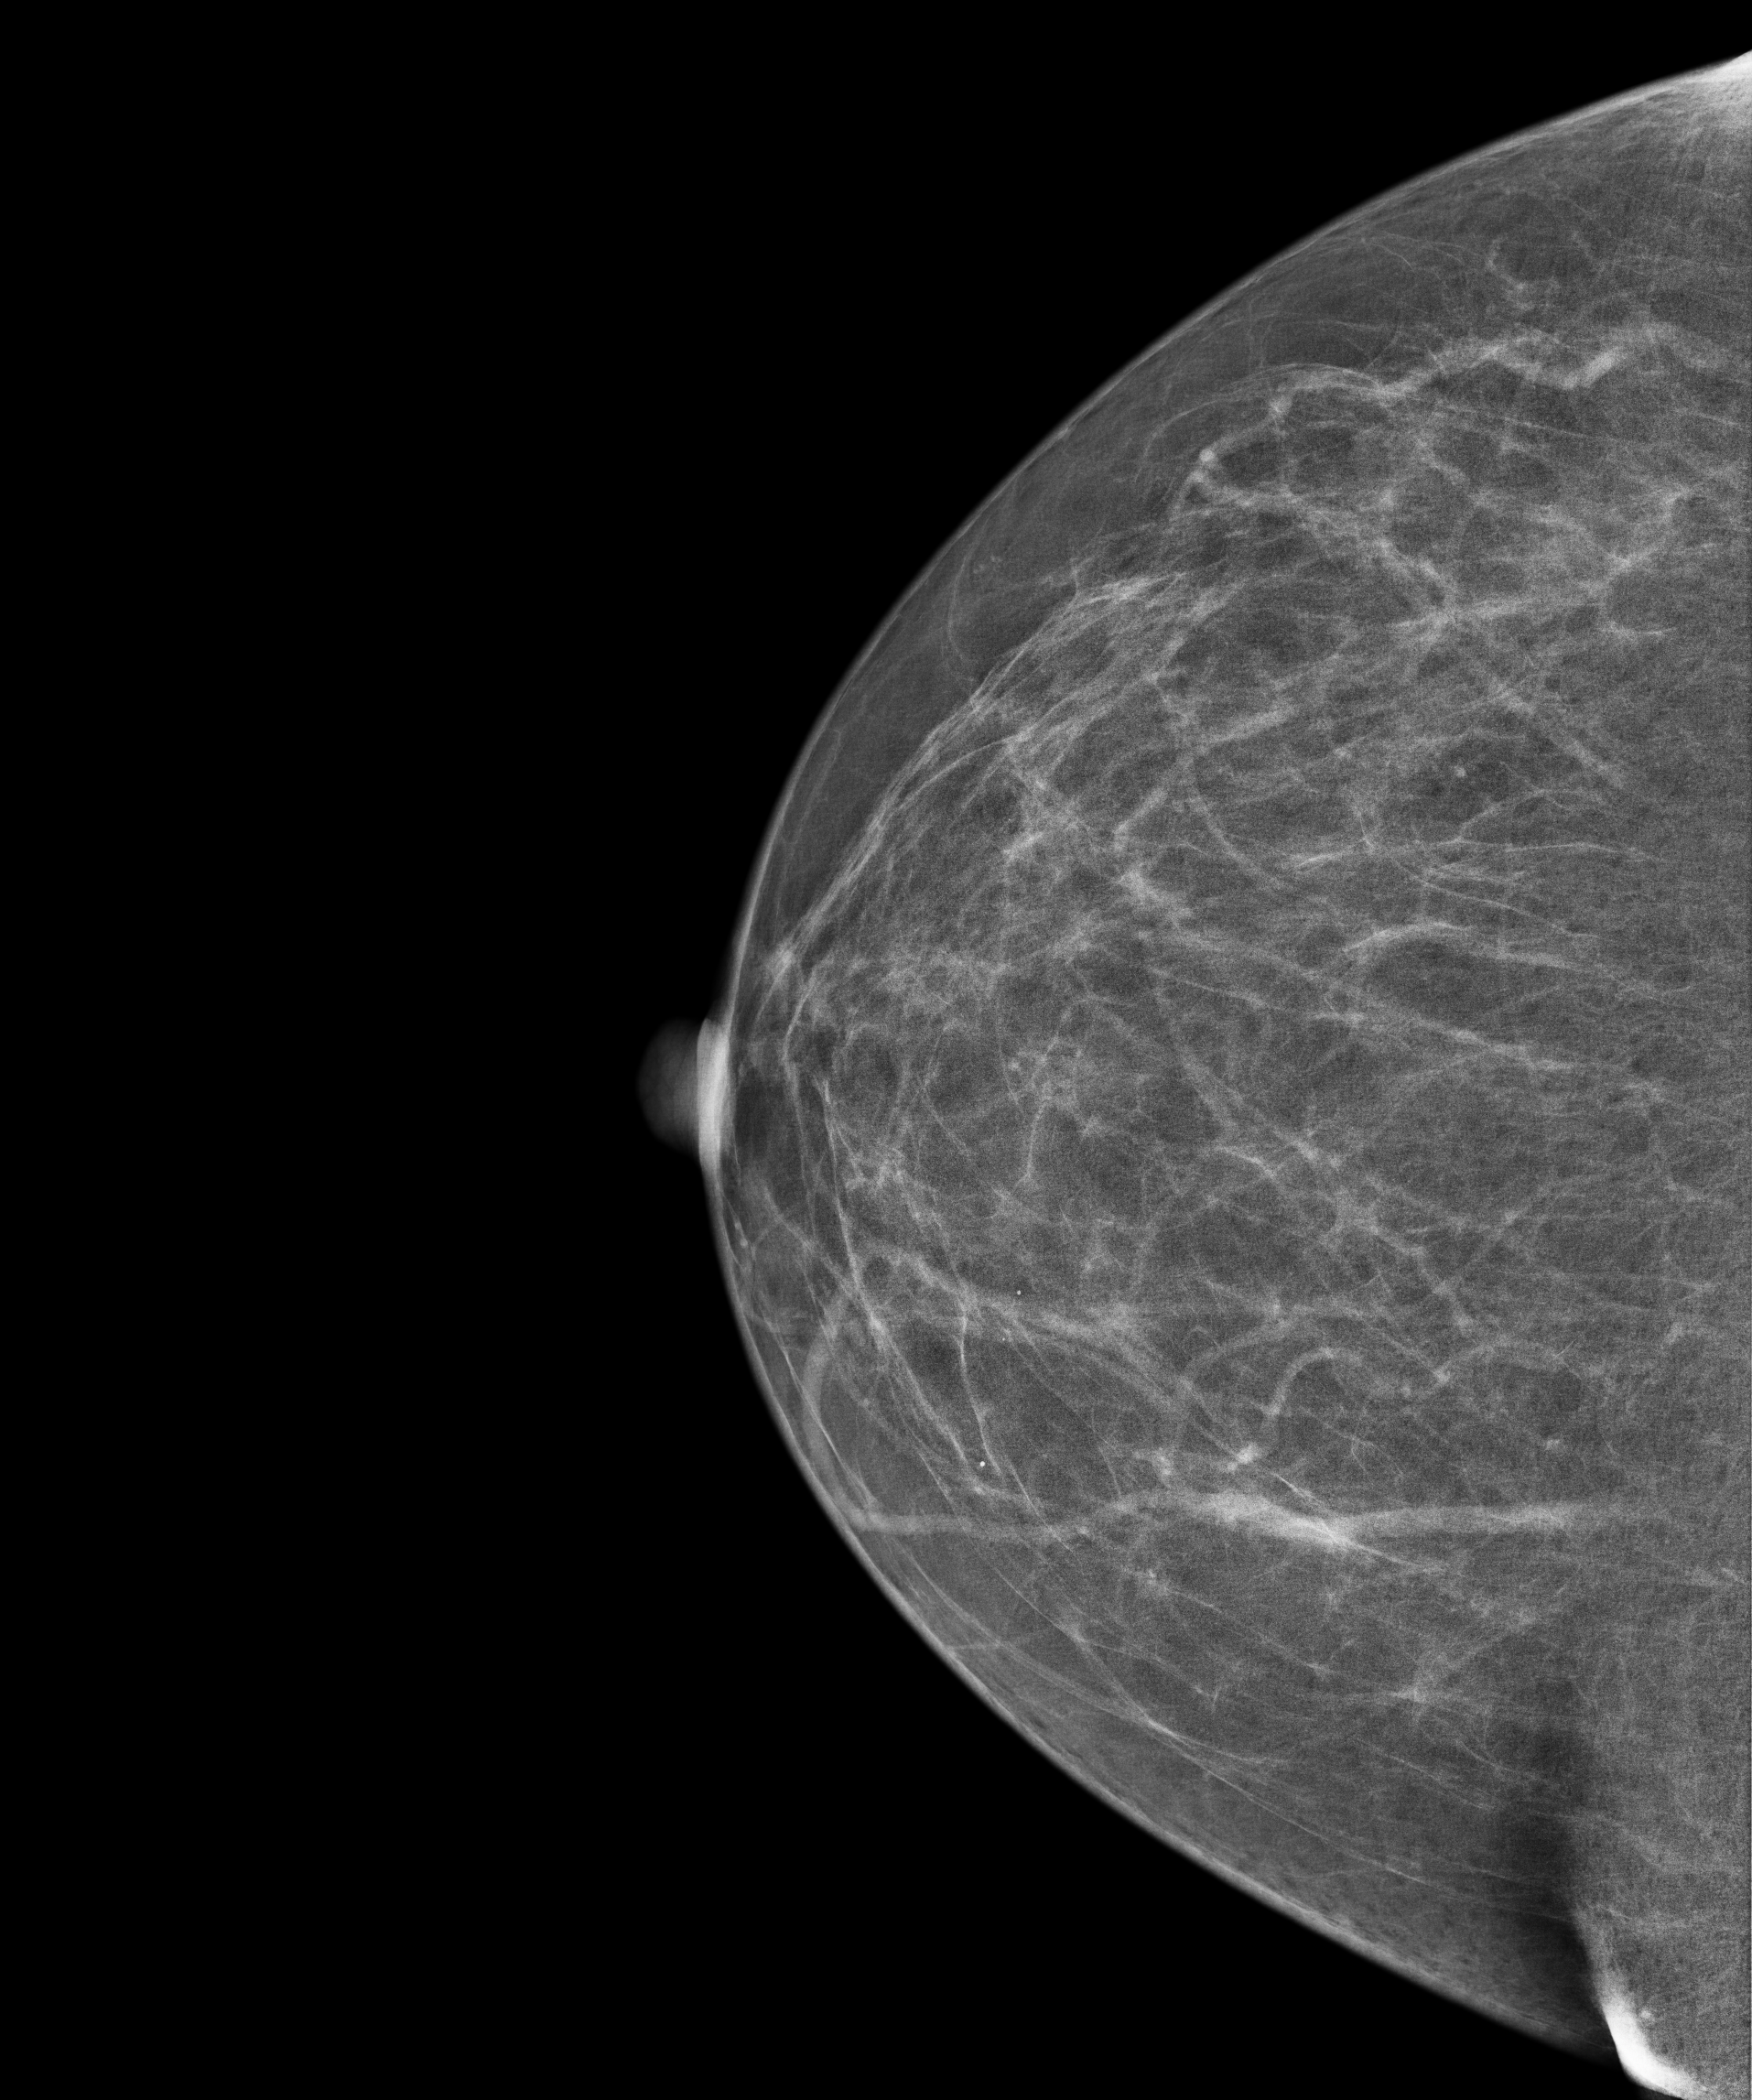
Mammogram — right CC. 52-year-old patient.
Contralateral breast — no documented abnormality on this side.